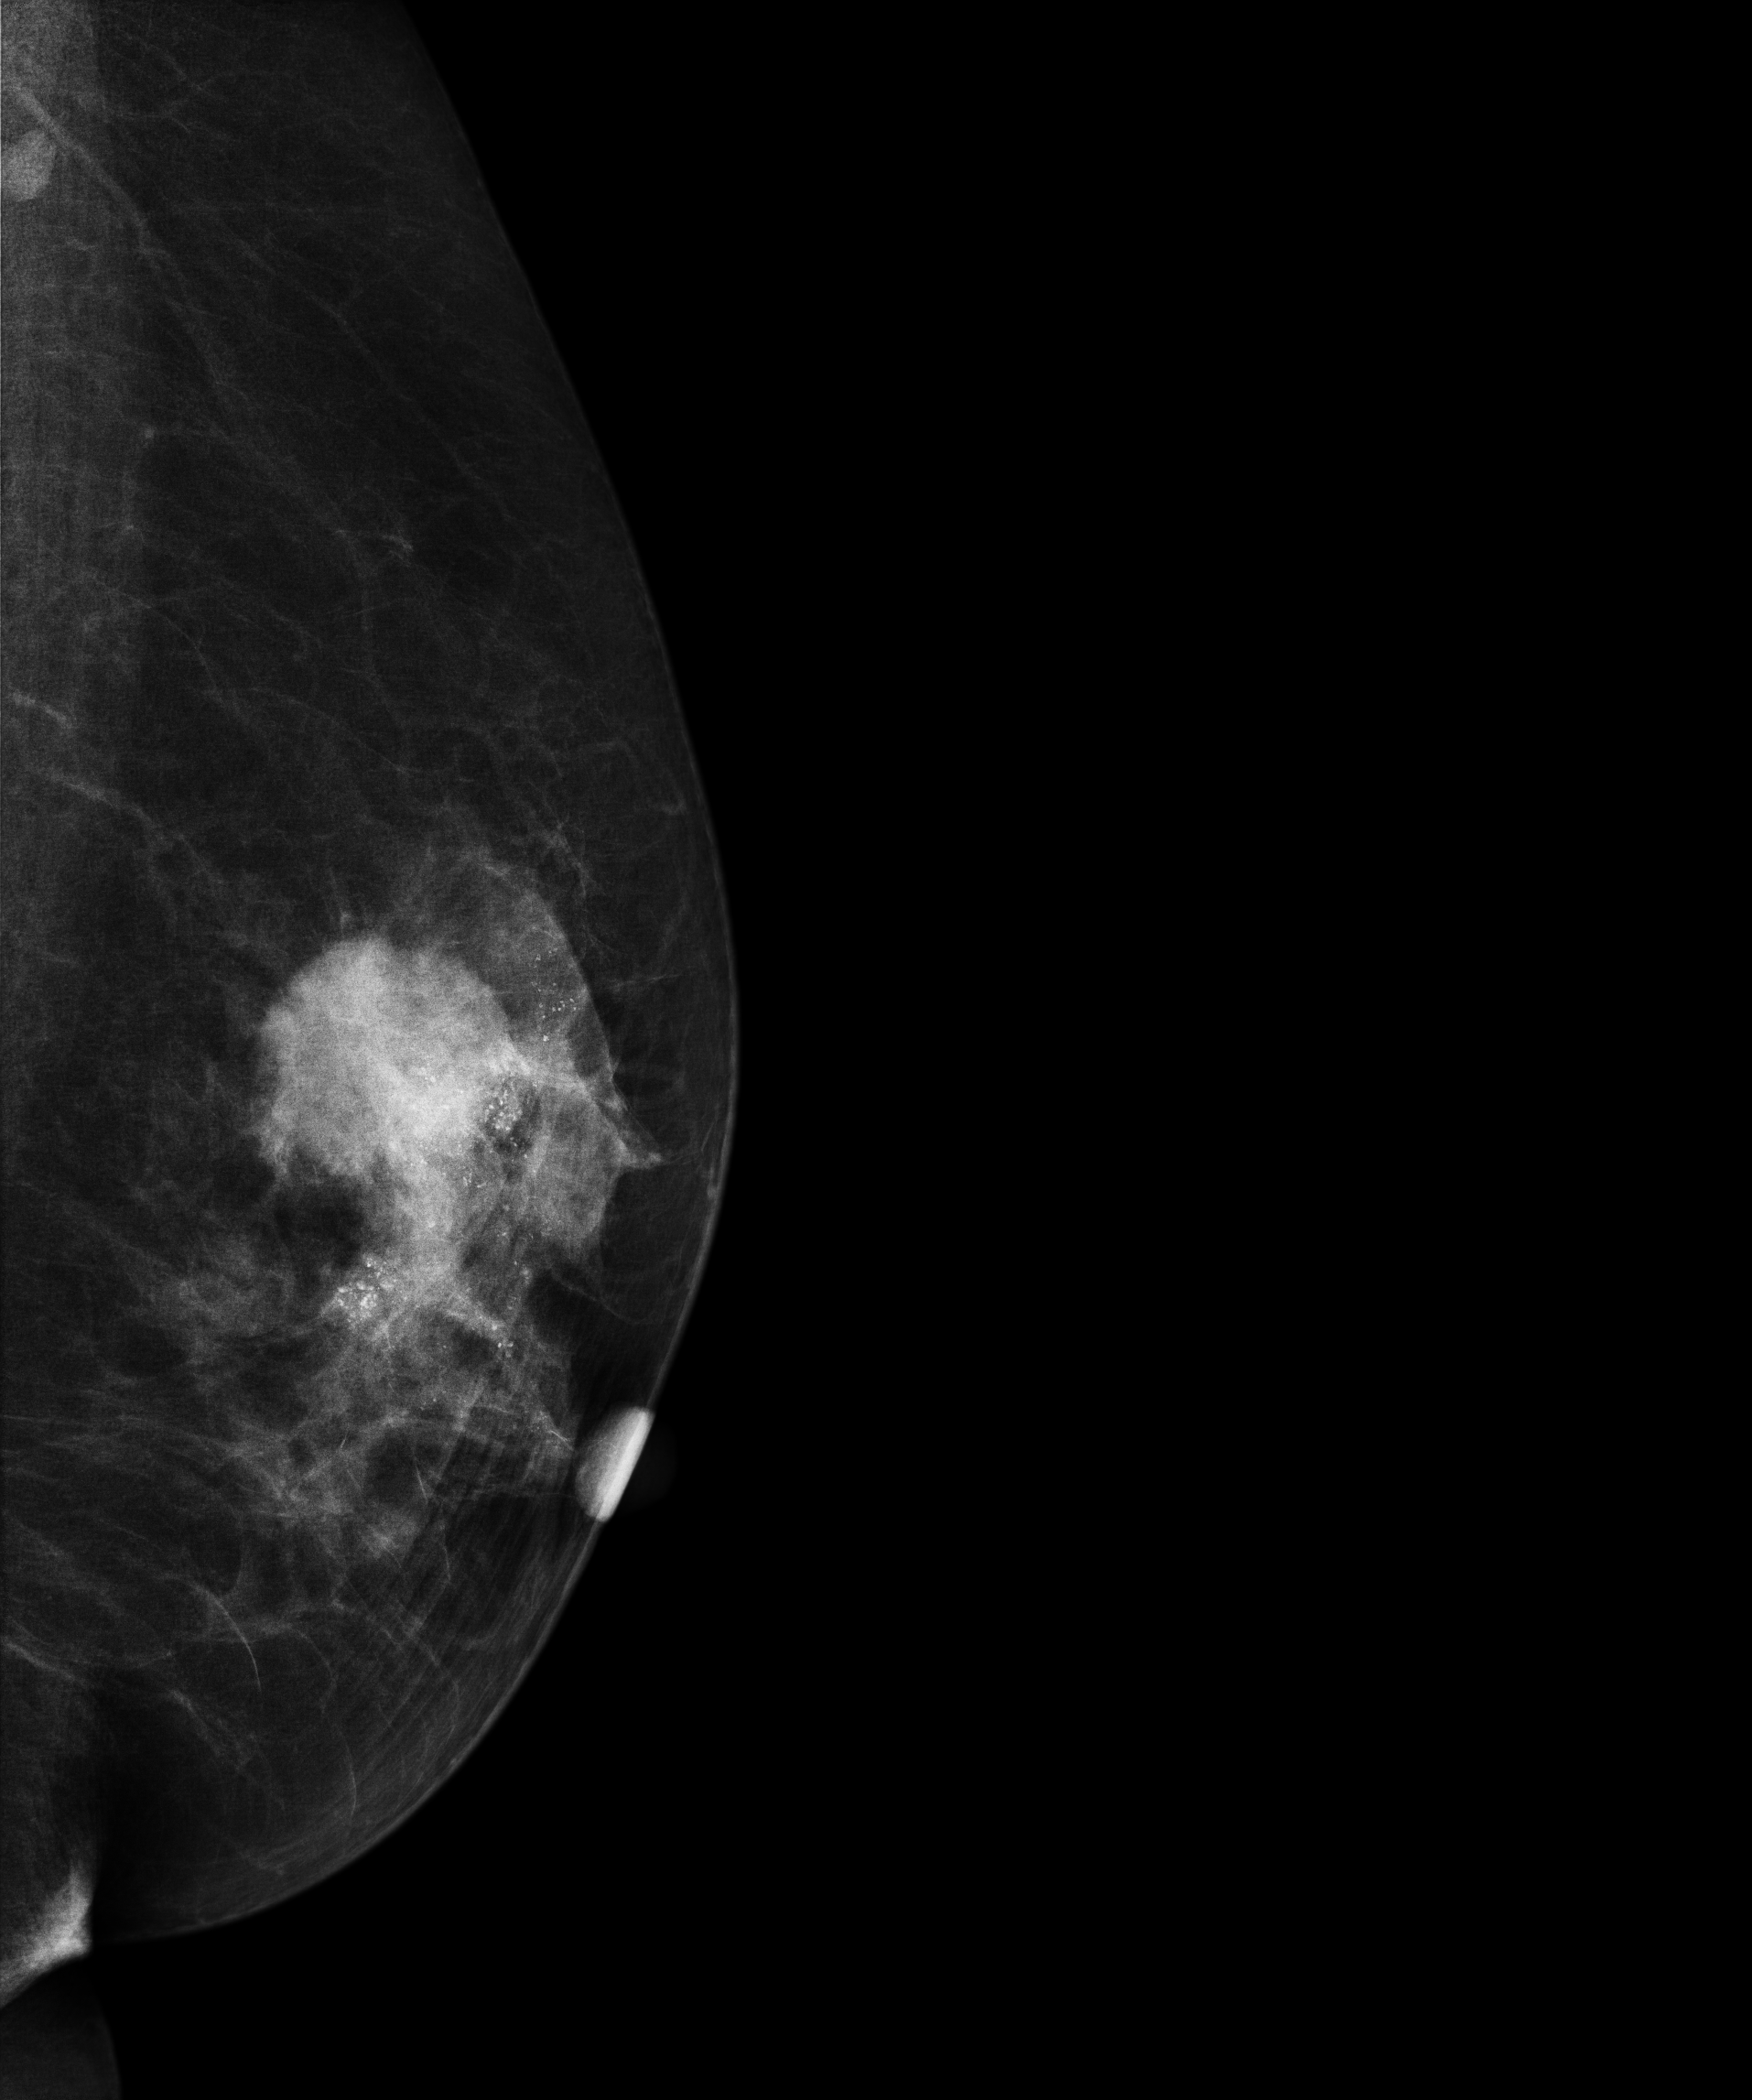
Left-breast mammogram, medio-lateral oblique. 60-year-old patient.
This breast has a mass and calcifications, histologically confirmed malignant. Molecular subtype: luminal B.